Mammogram — left cranio-caudal. Patient age 52.
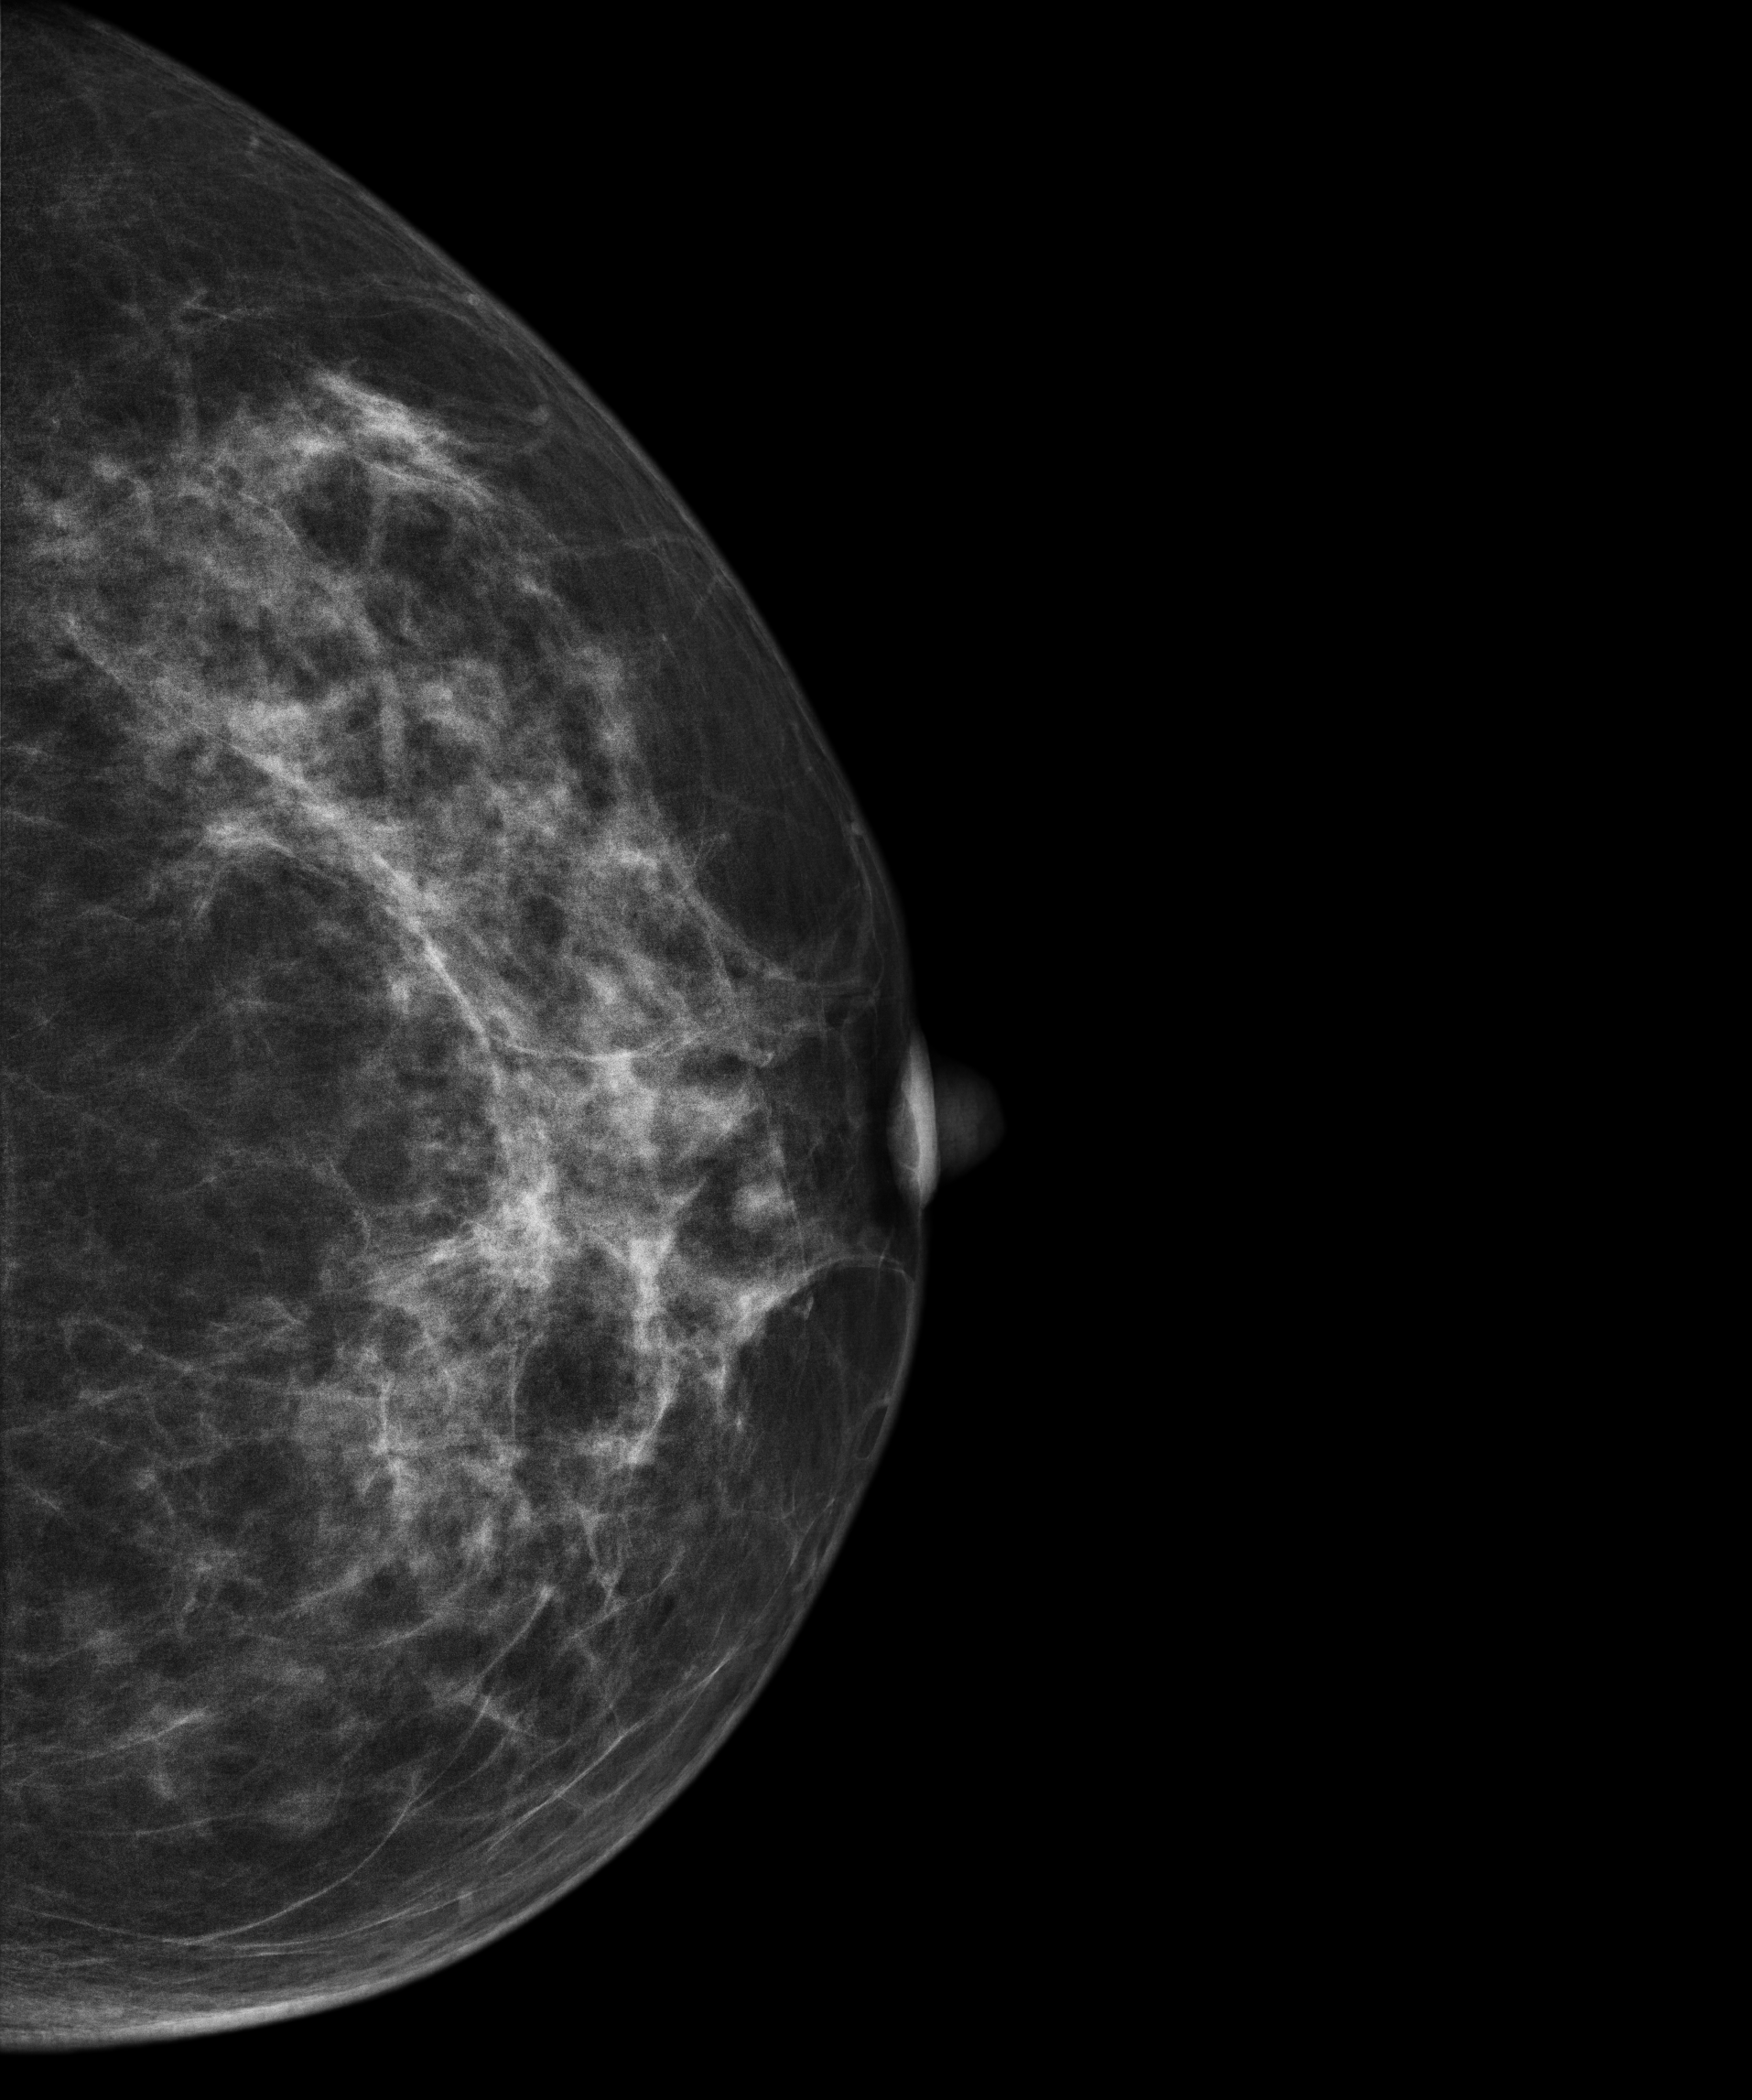
Contralateral breast — no documented abnormality on this side.